Left-breast mammogram, medio-lateral oblique. 54 y/o patient.
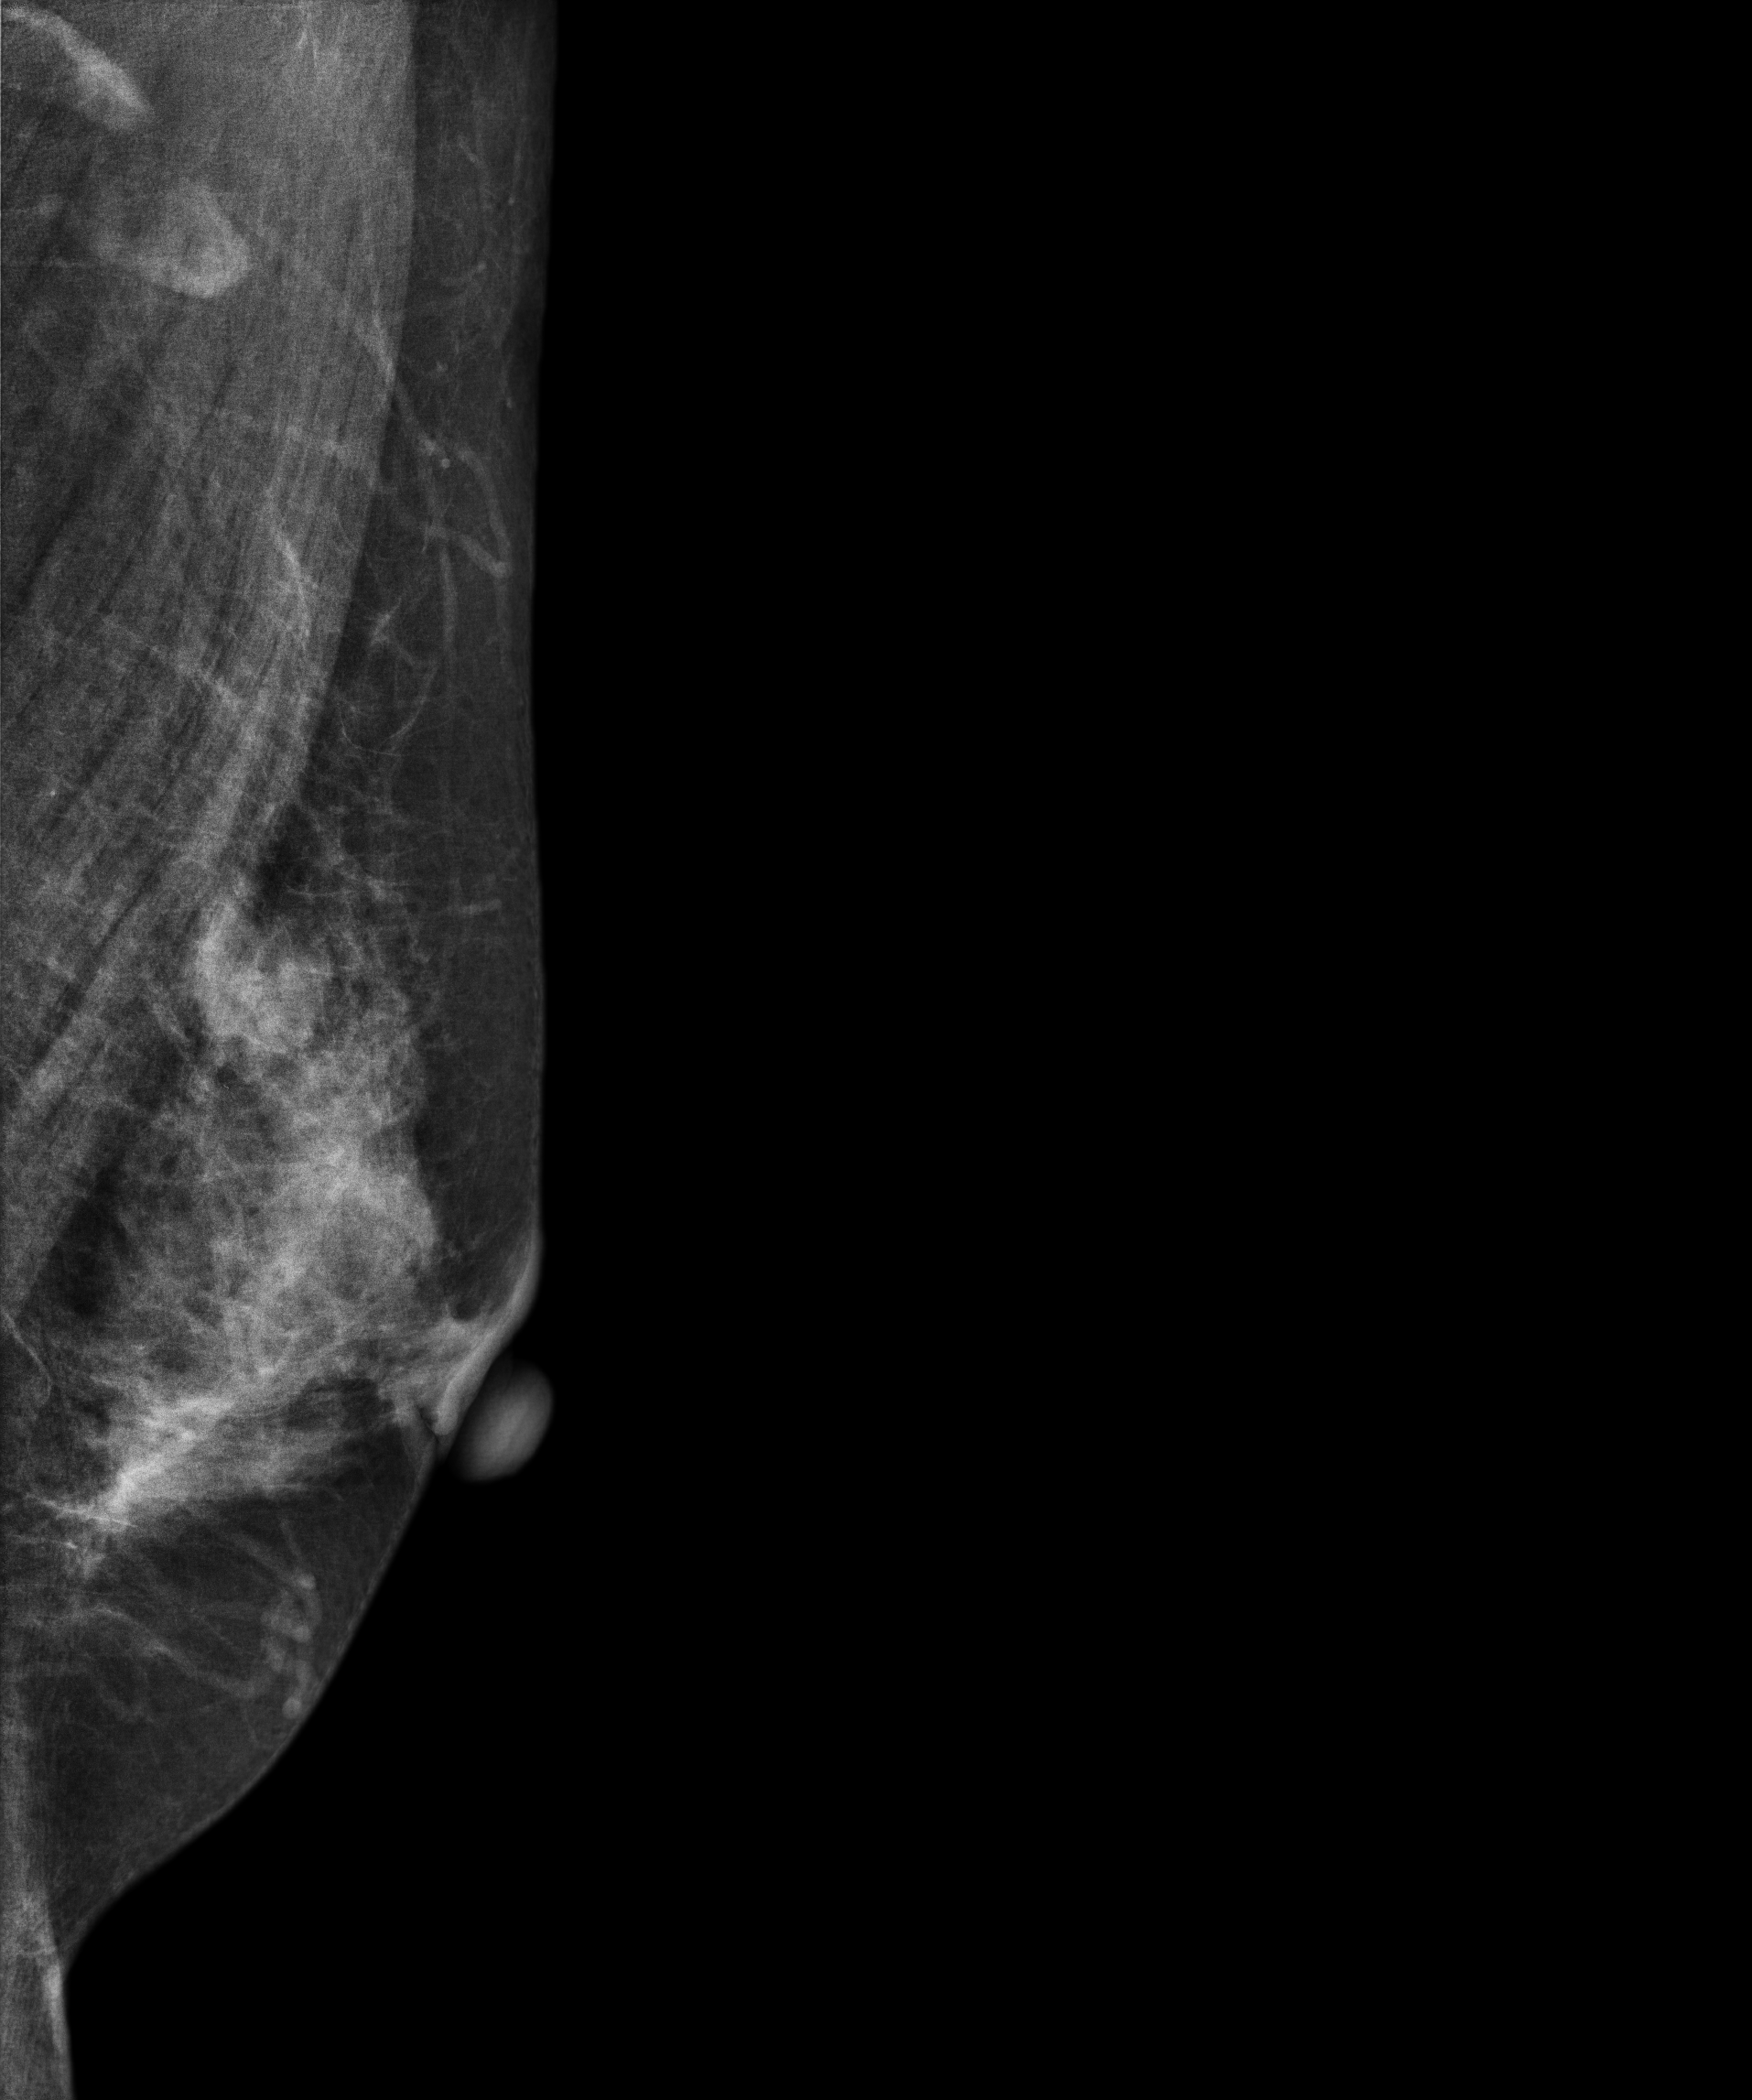
This breast has a mass, pathology-confirmed malignant.